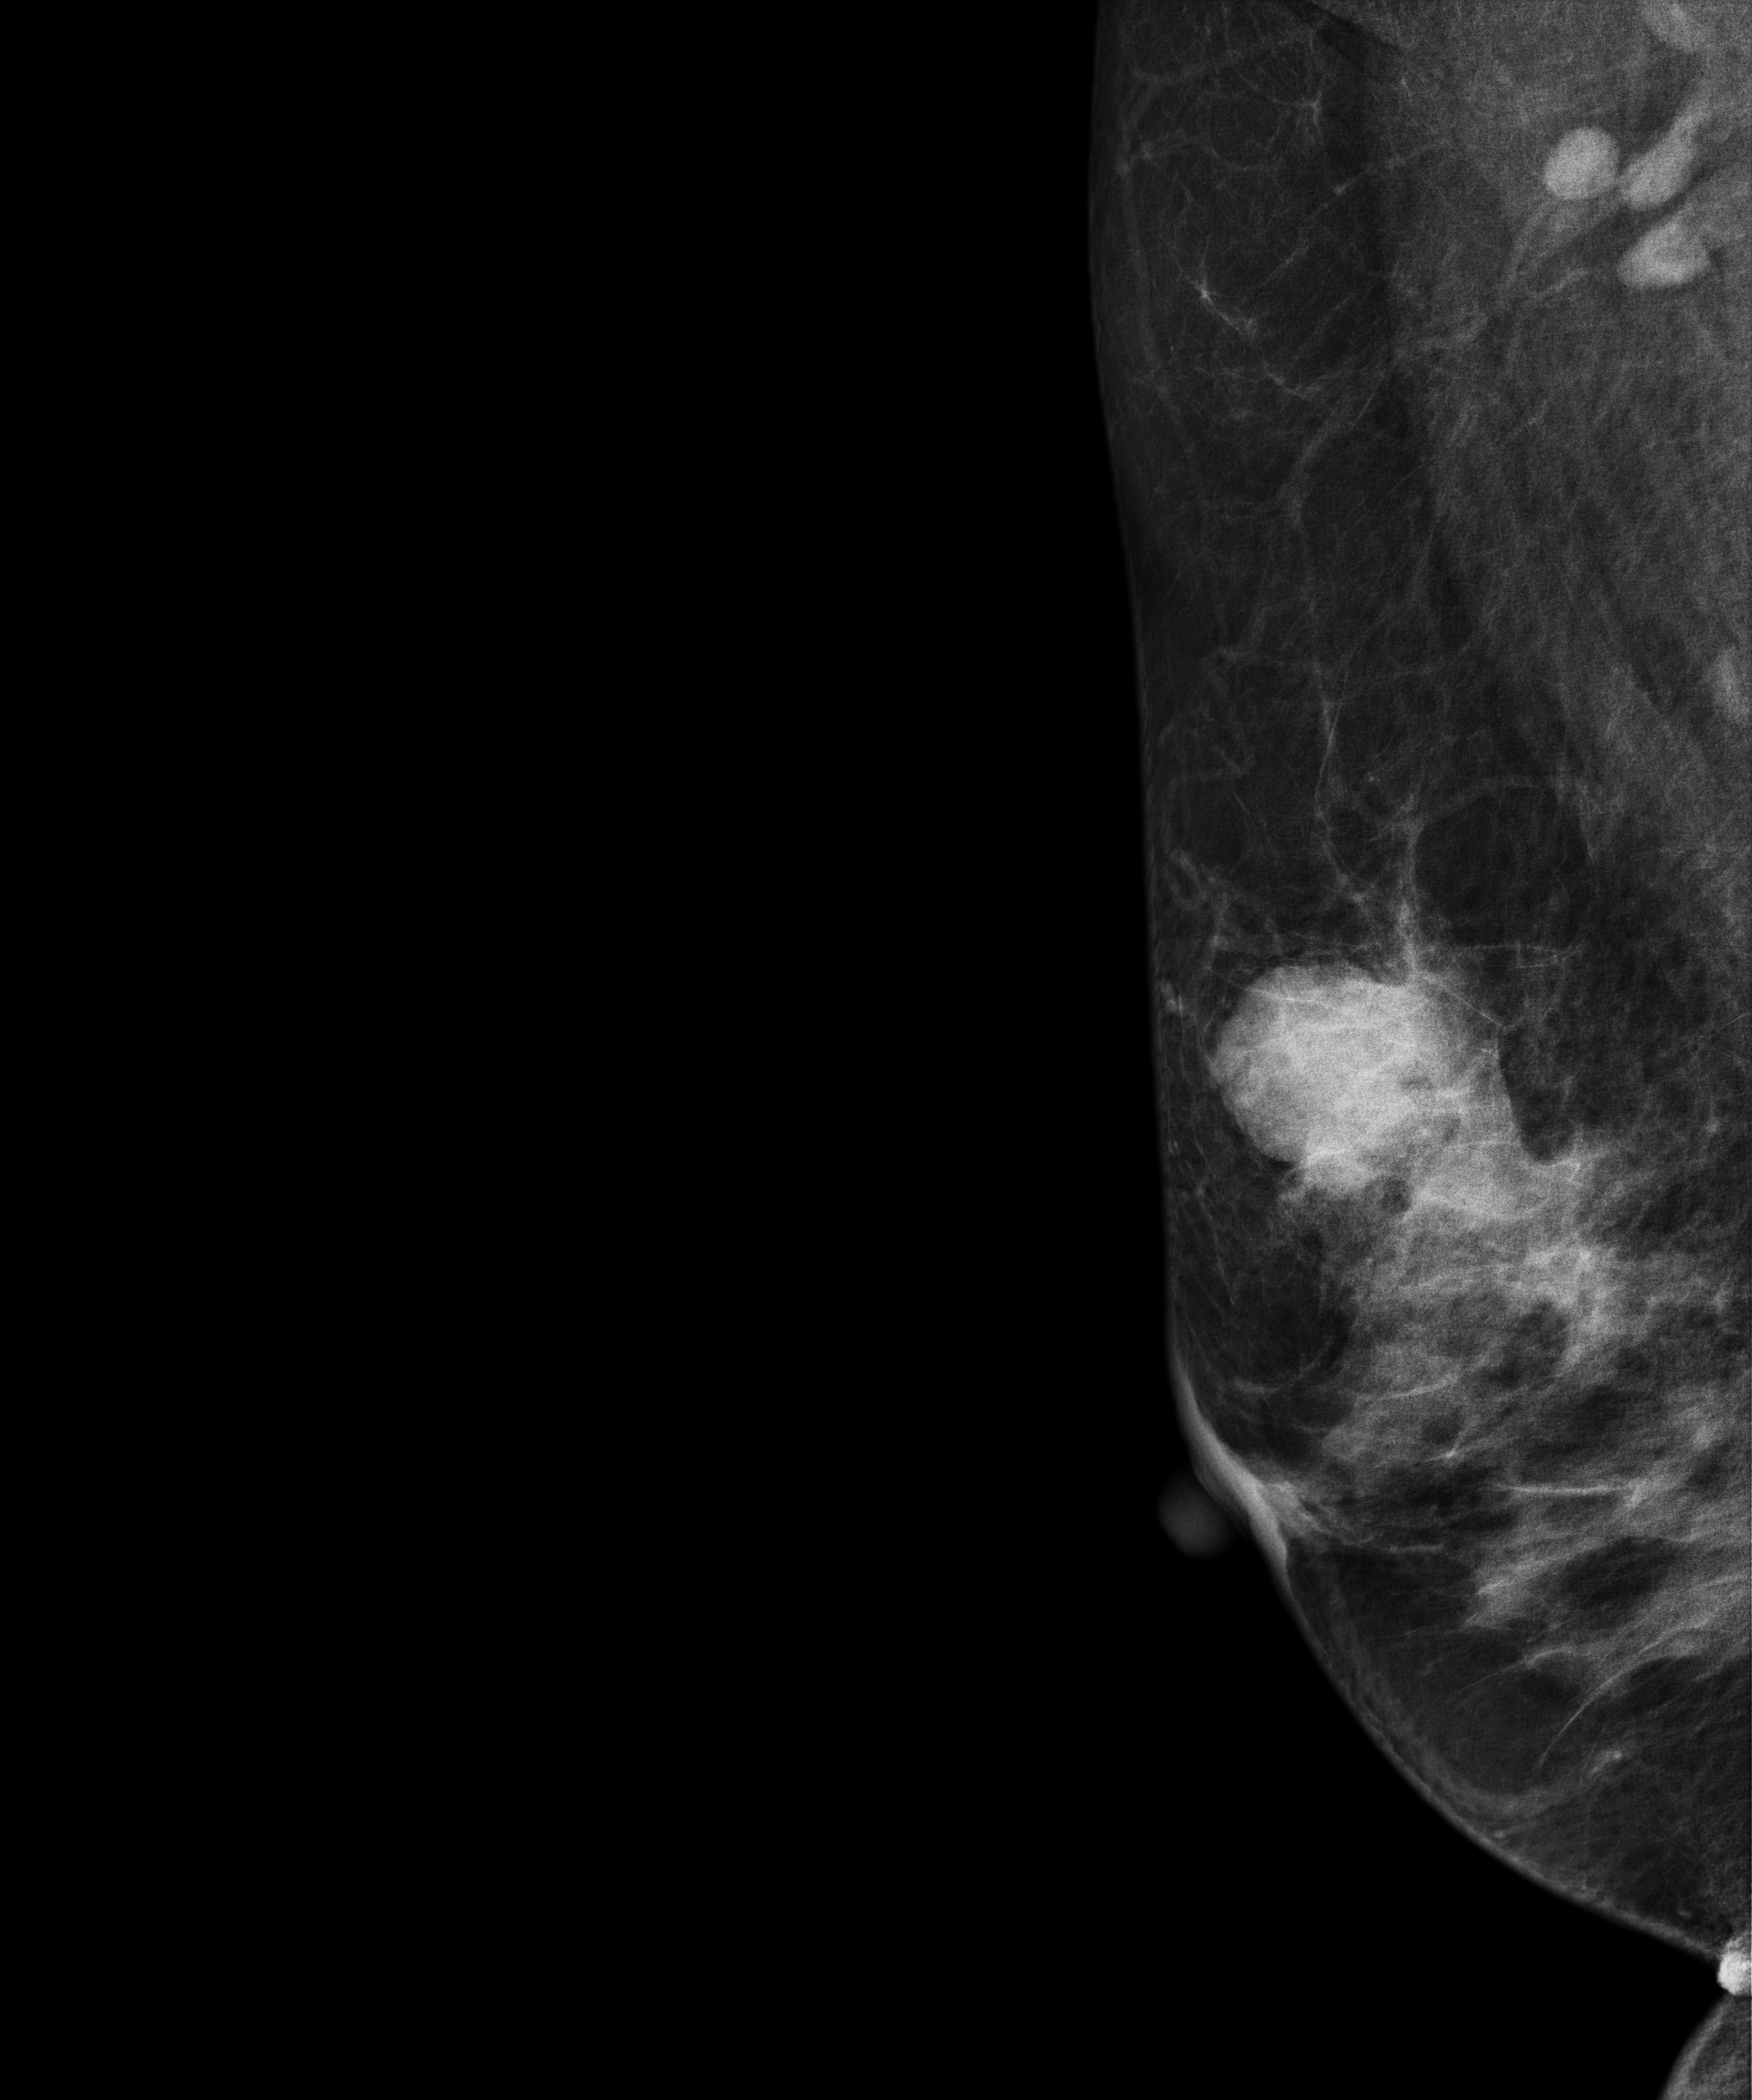
Right-breast mammogram, MLO. Patient age 59.
This breast has a mass, pathology-confirmed malignant.